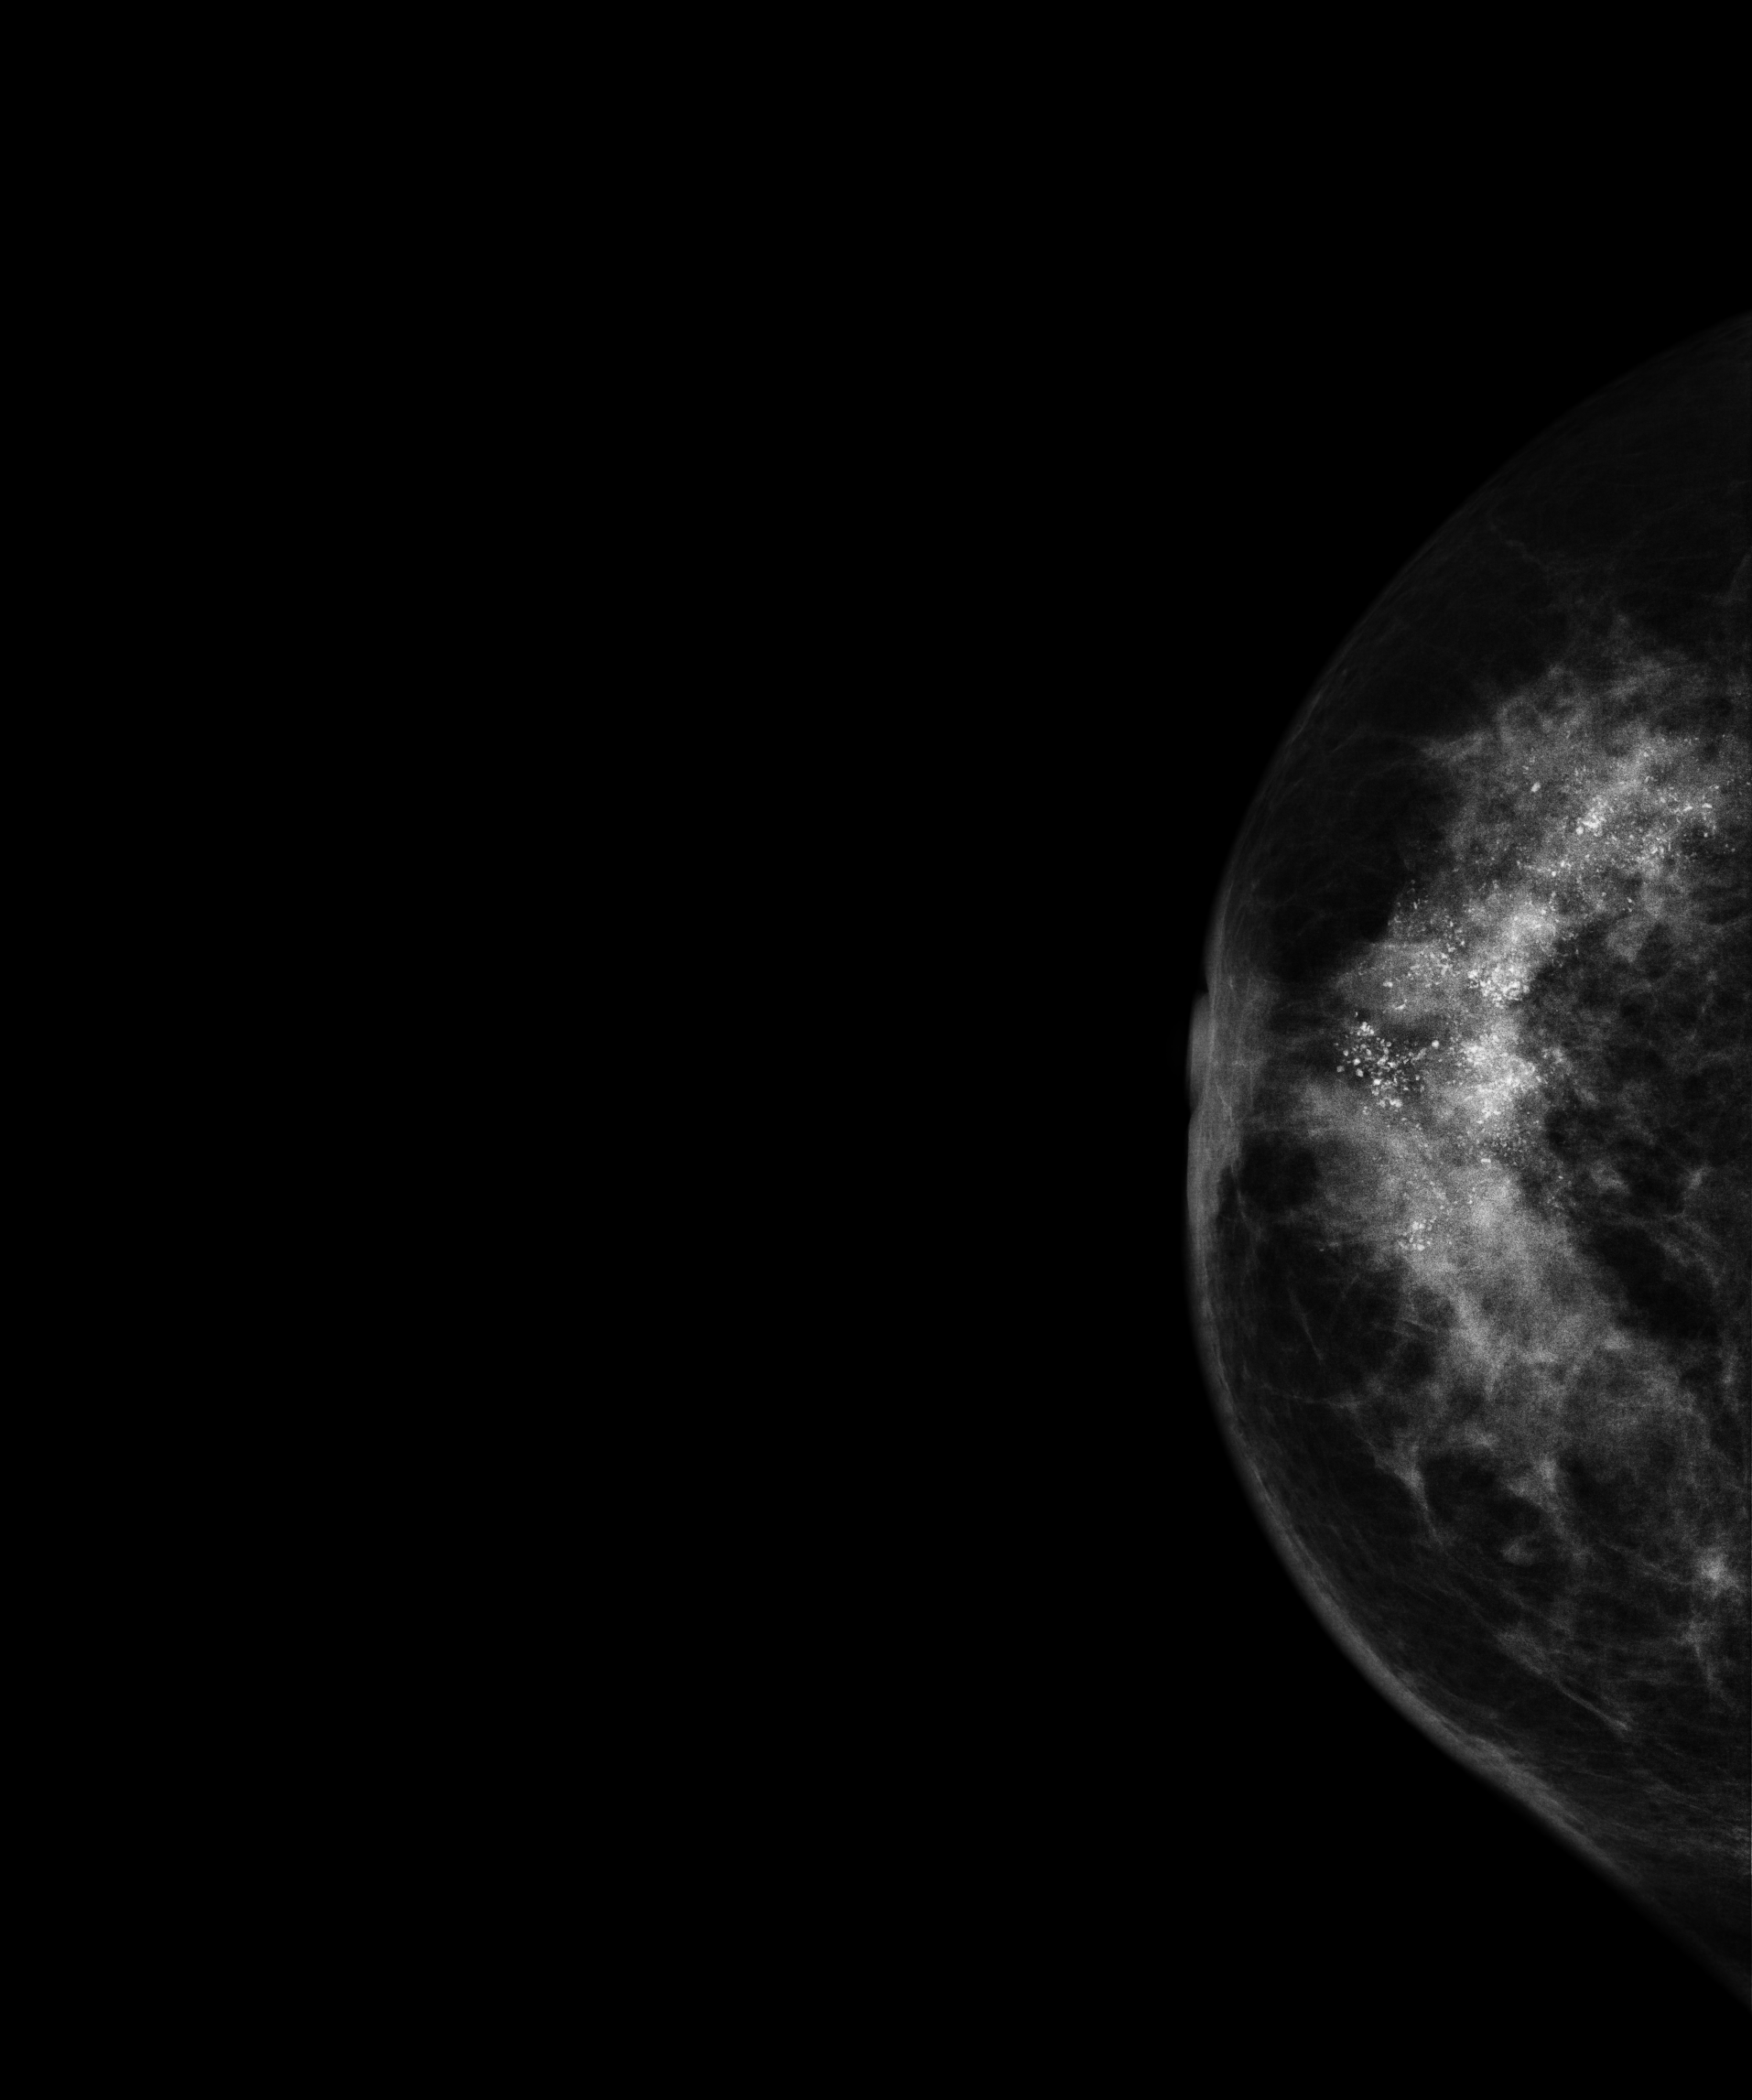
Mammogram — right CC. 64 y/o patient.
This breast has calcifications, histologically confirmed malignant.